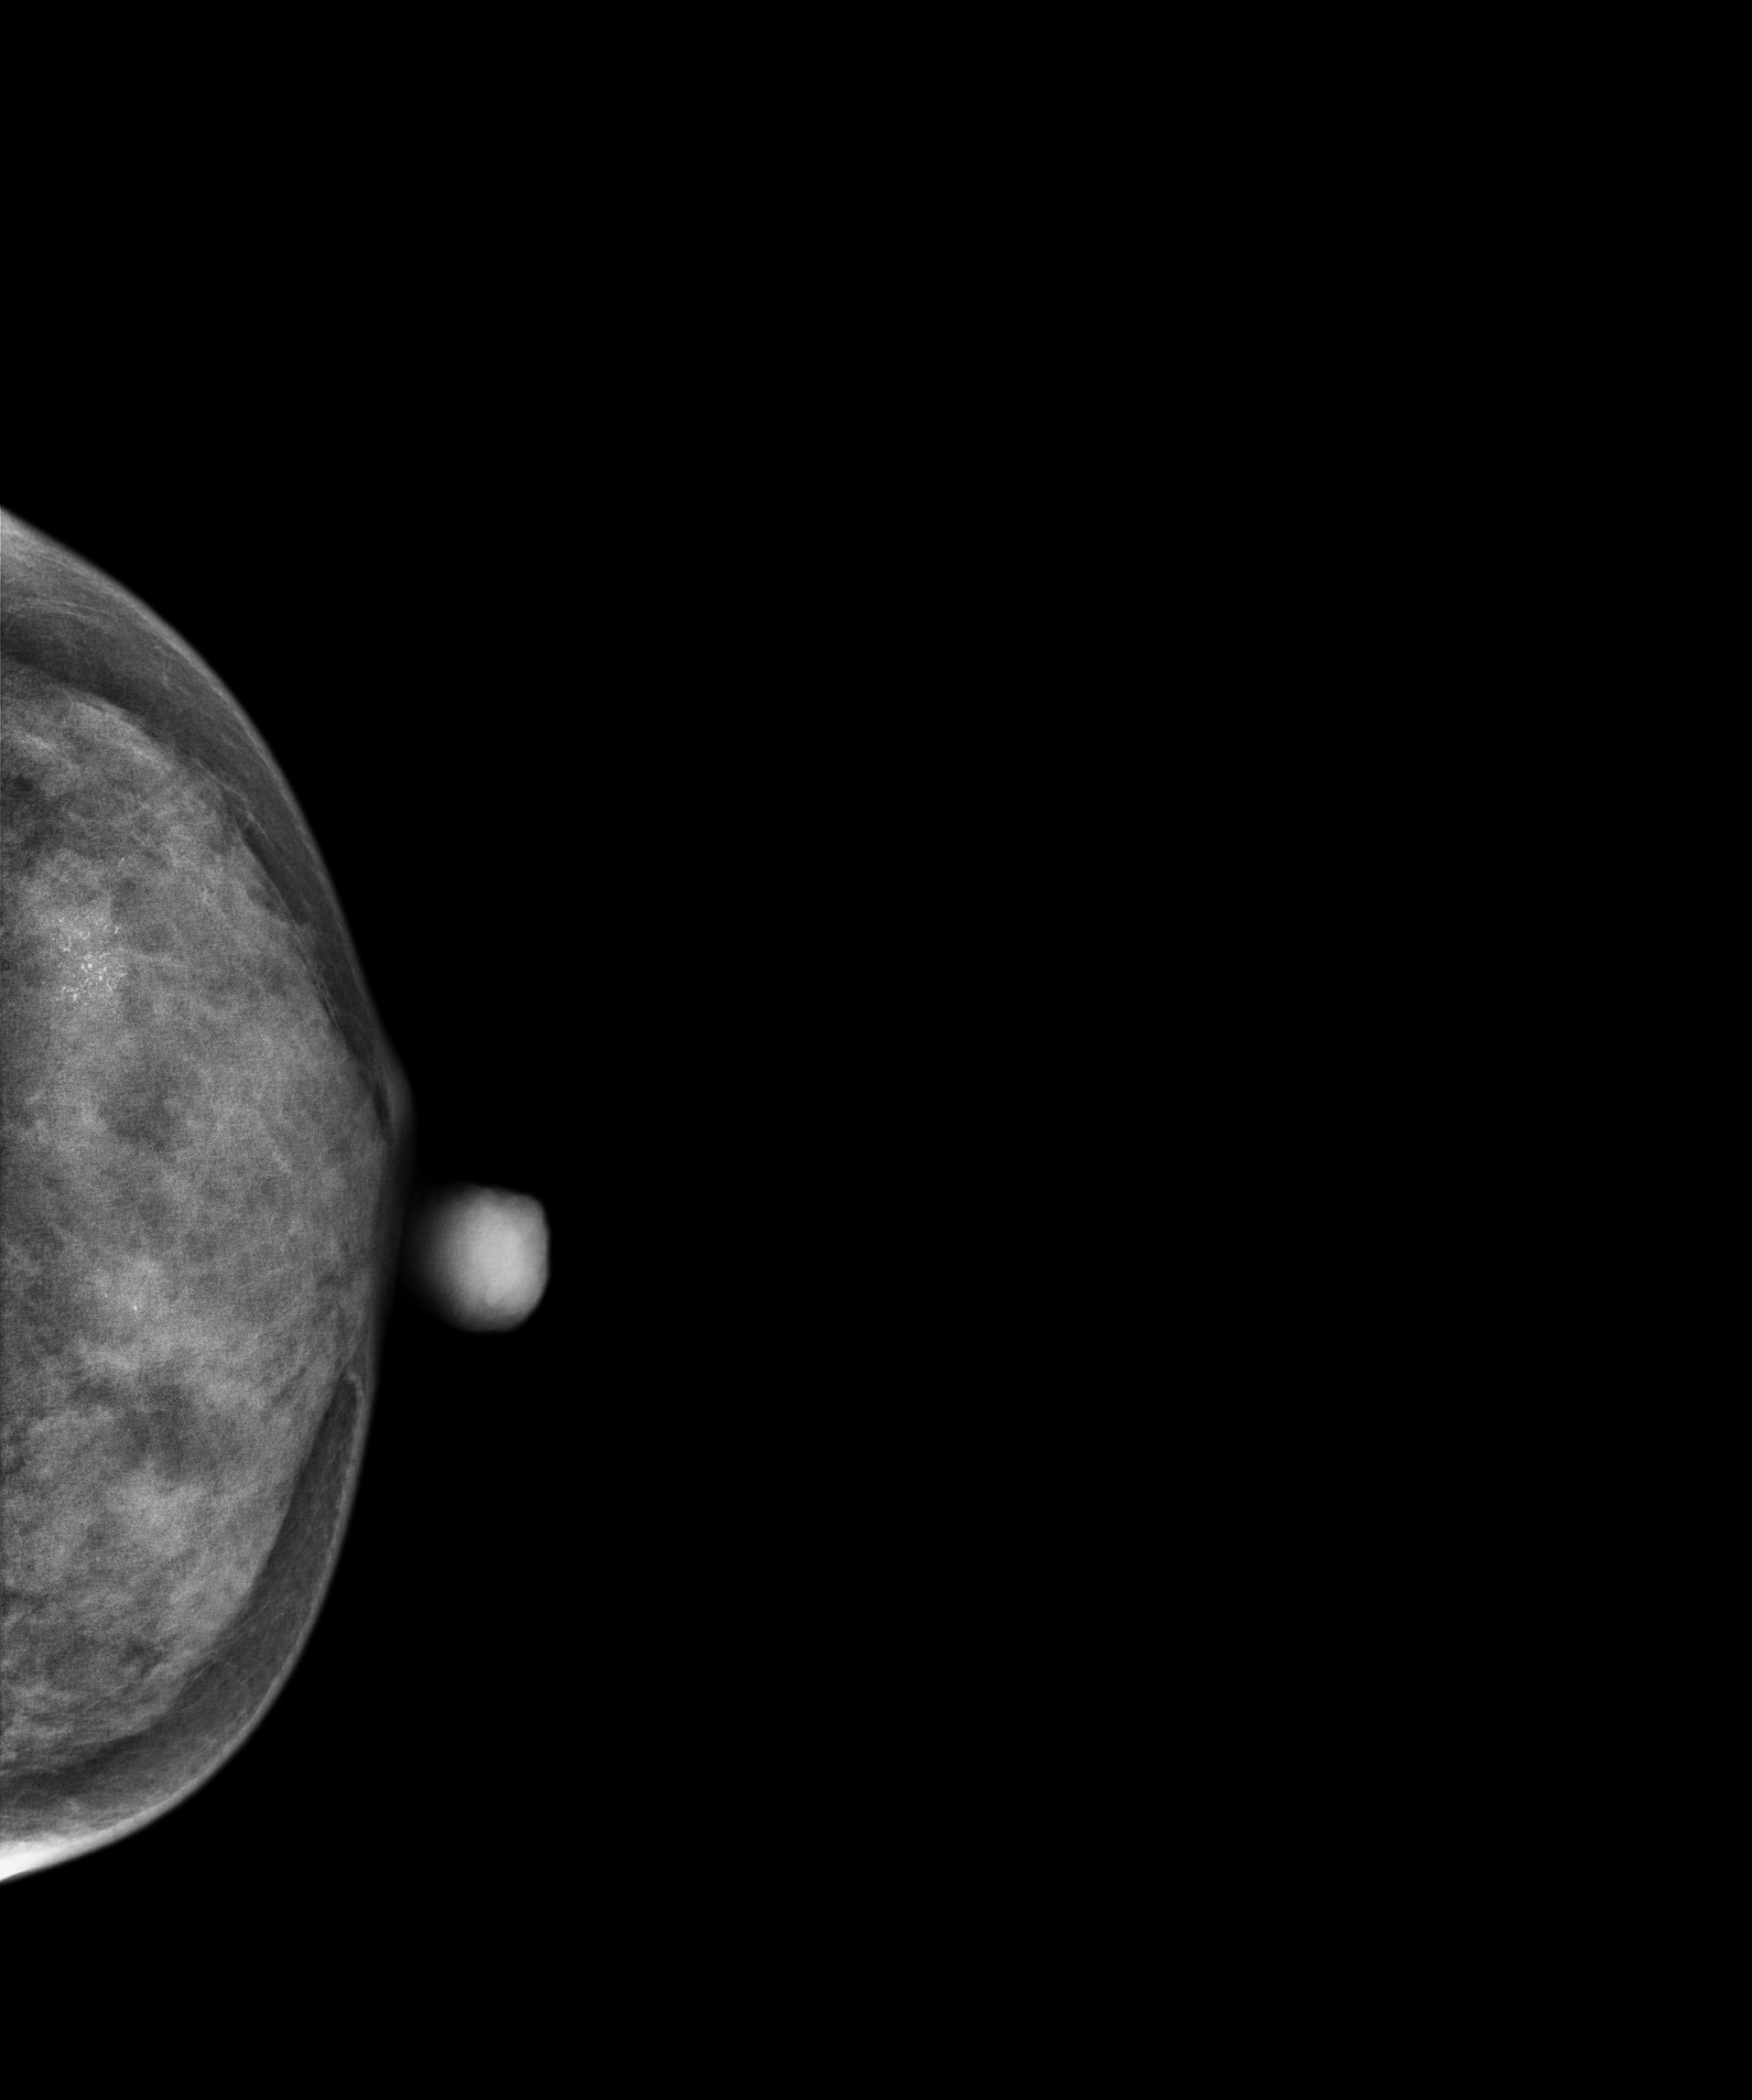
Mammogram, left breast, cranio-caudal view. 38-year-old patient.
This breast has calcifications, pathology-confirmed malignant.